Mammogram — left MLO. Patient age 51.
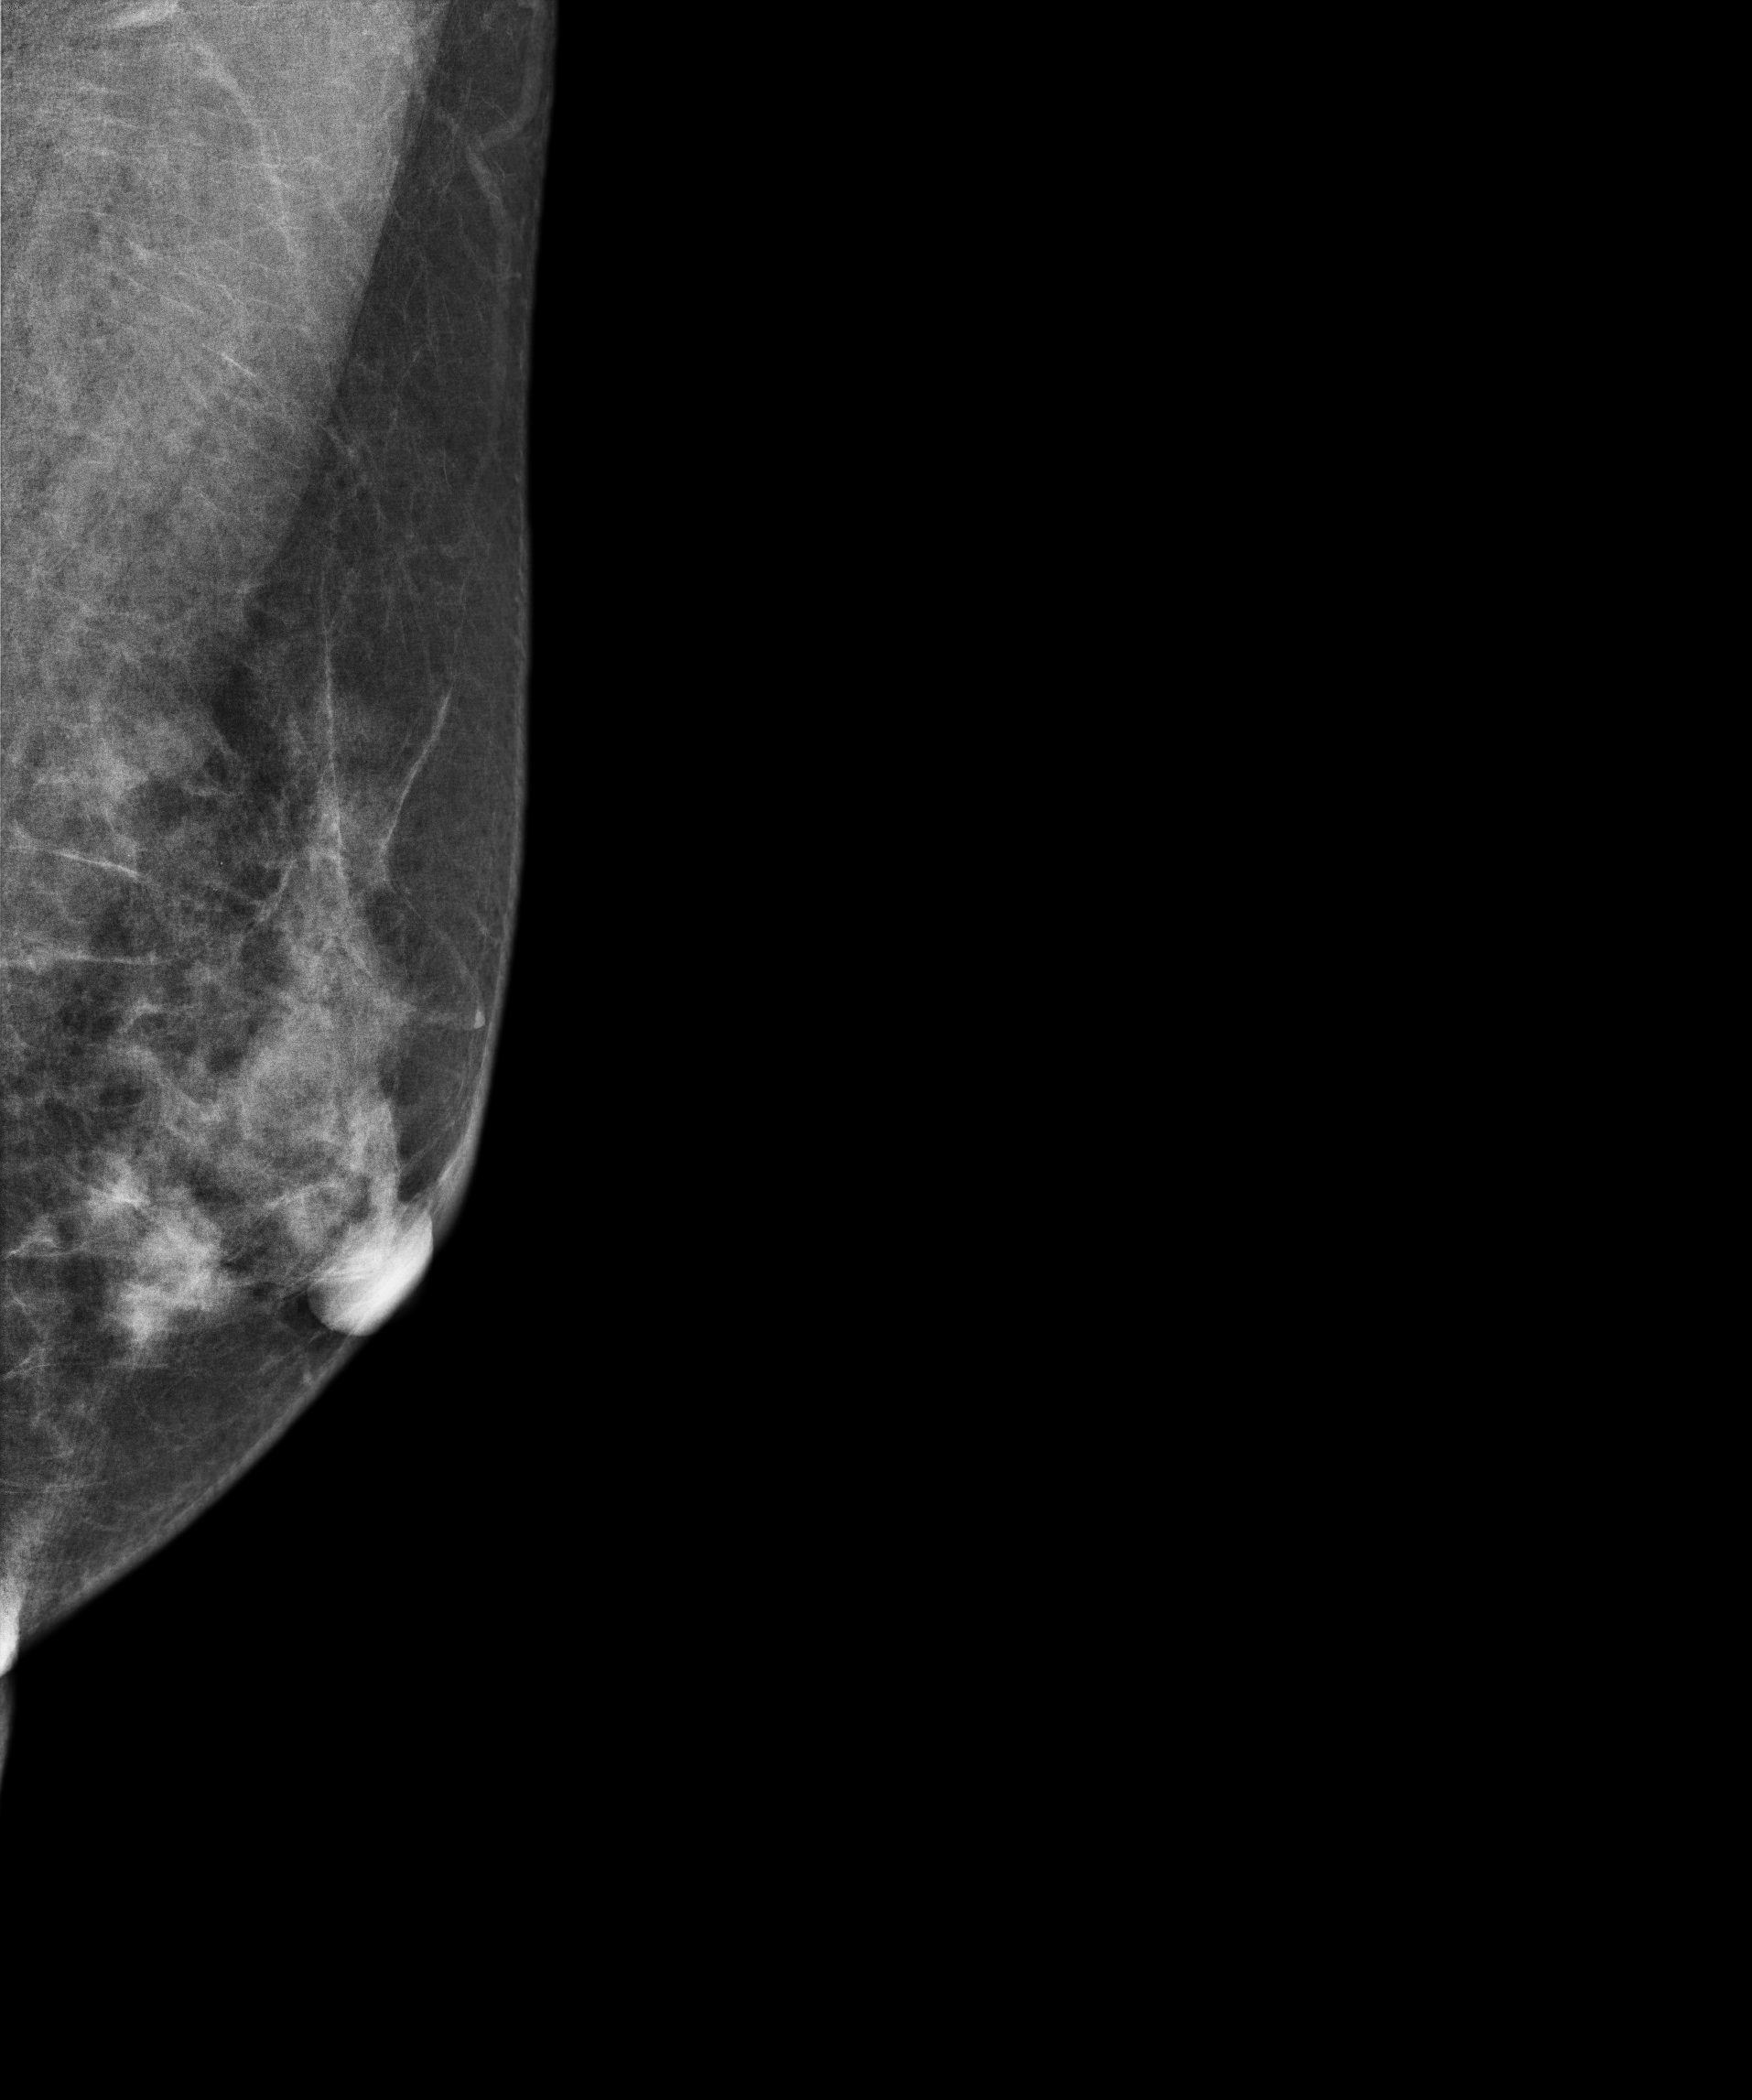
Contralateral breast — no documented abnormality on this side.